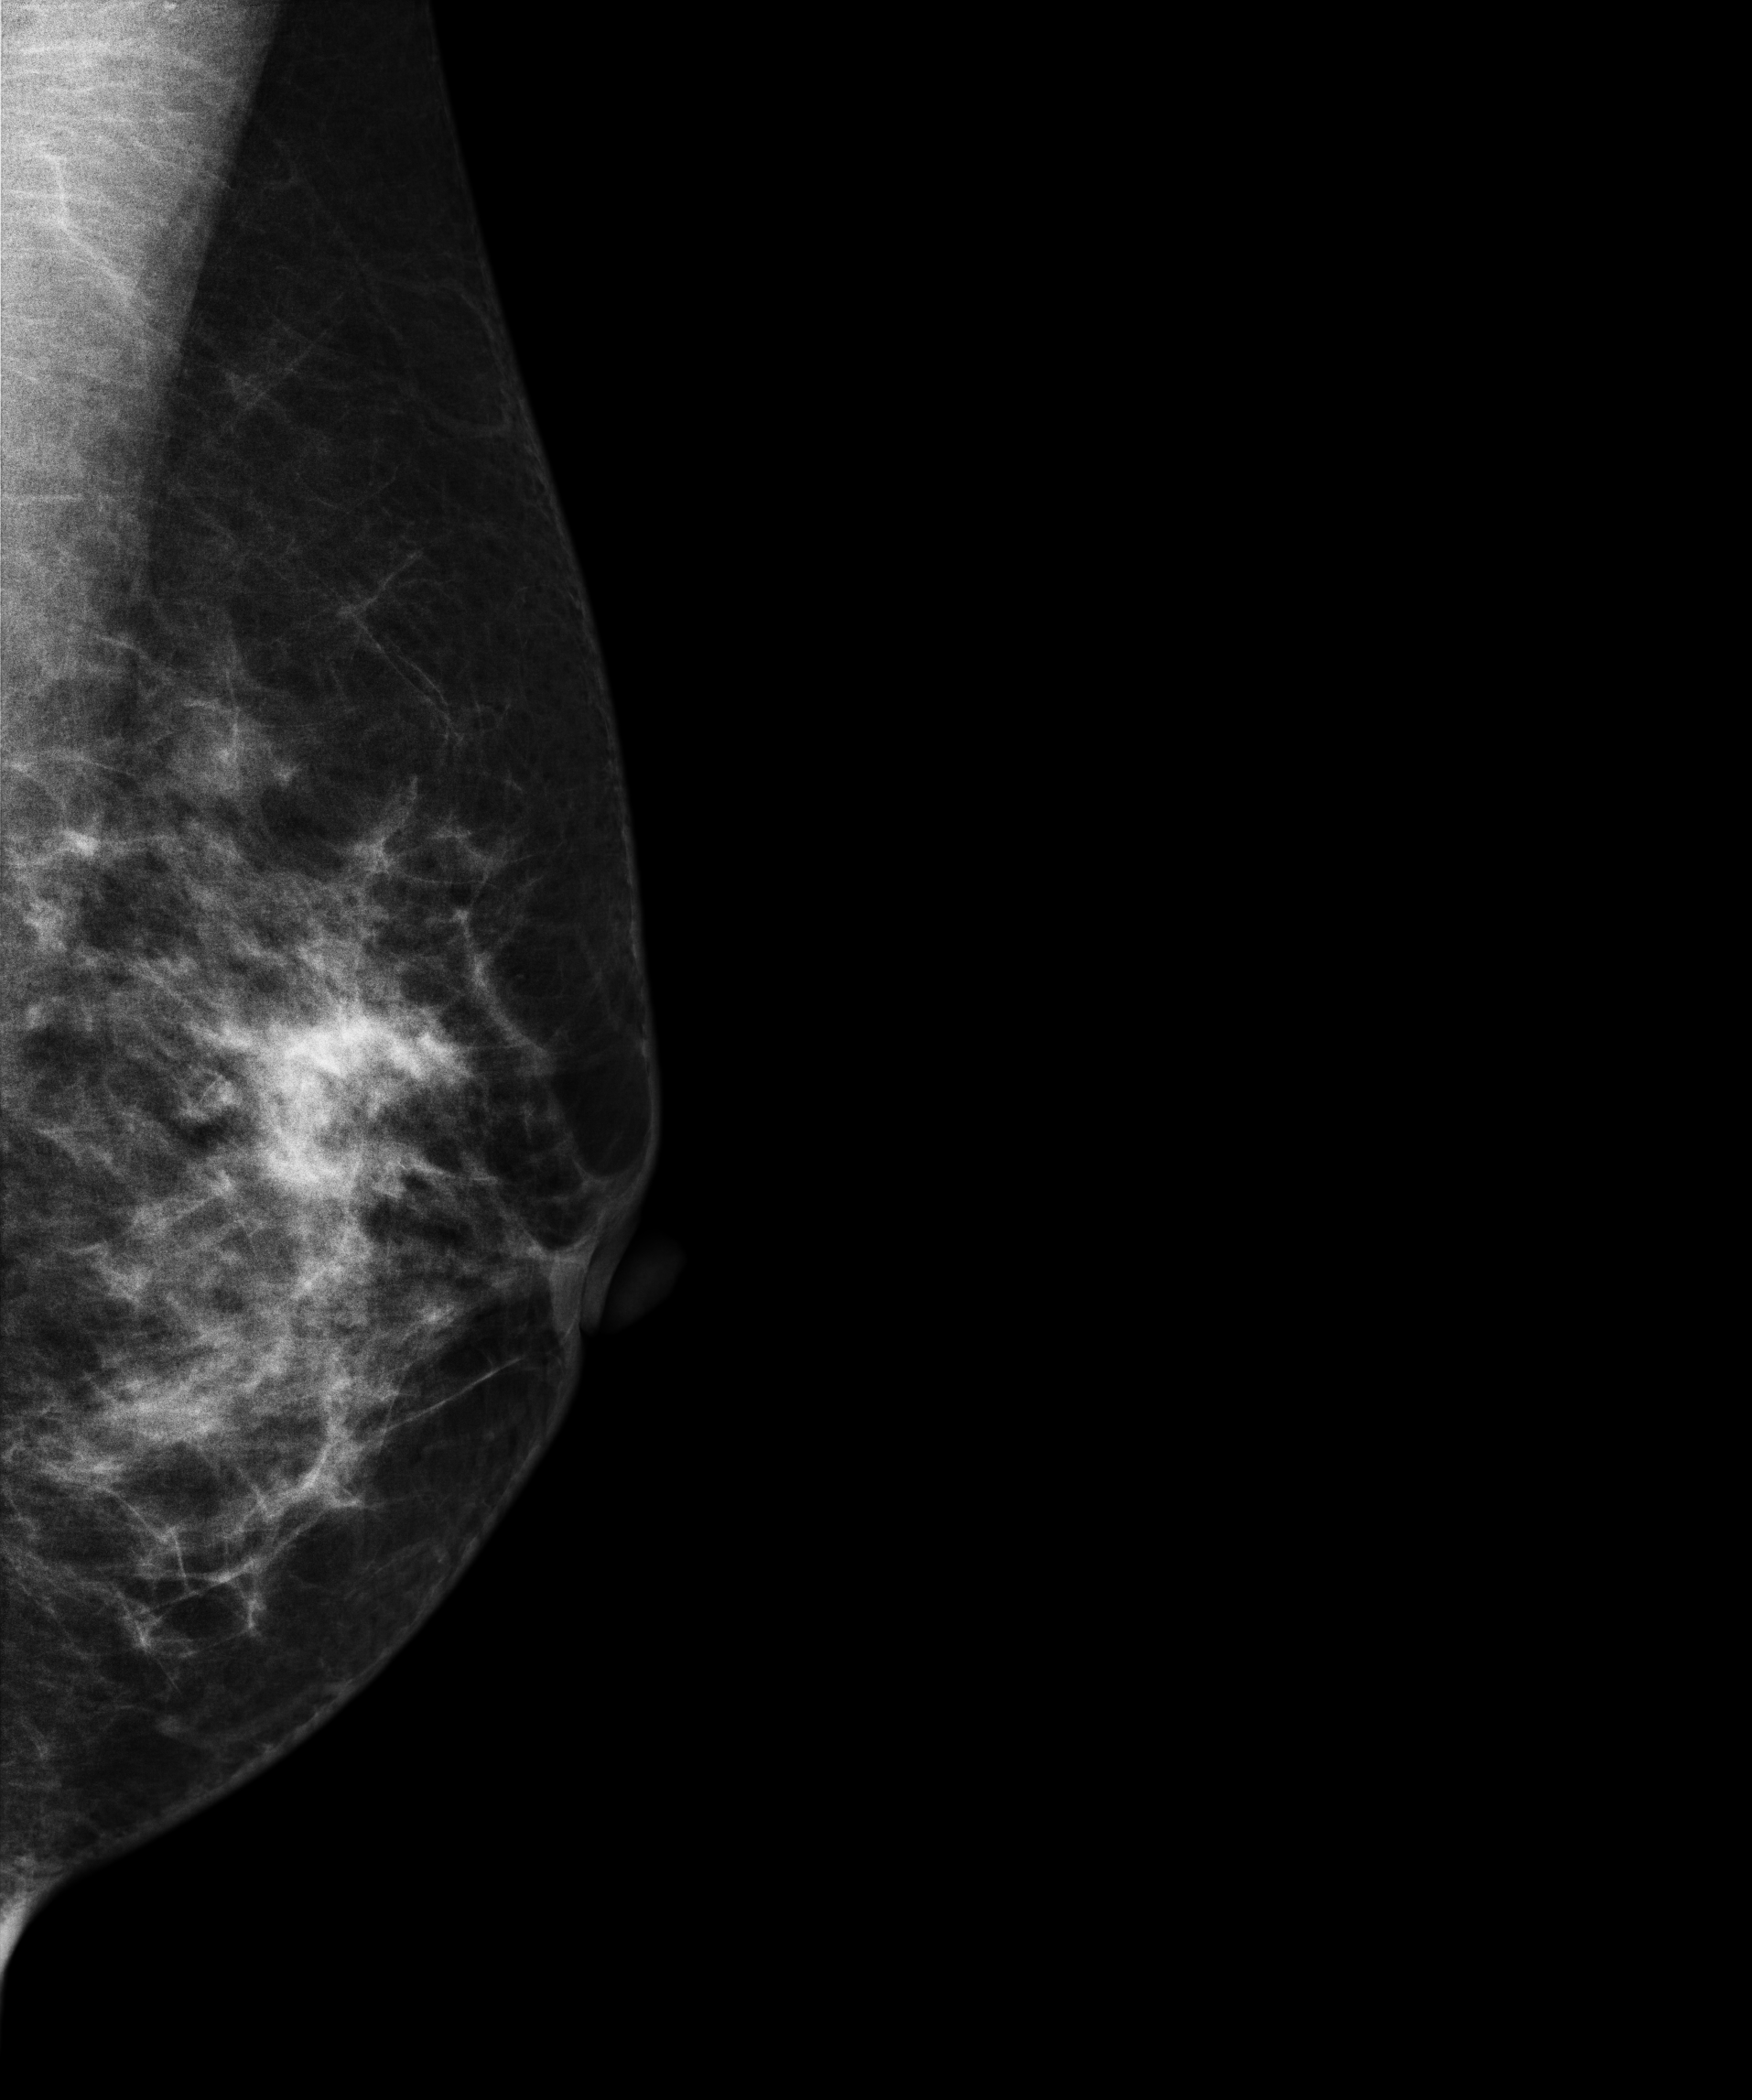
Mammogram, left breast, medio-lateral oblique view. 42 y/o patient.
This breast has a mass, histologically confirmed malignant.